Mammogram, left breast, CC view. 50-year-old patient.
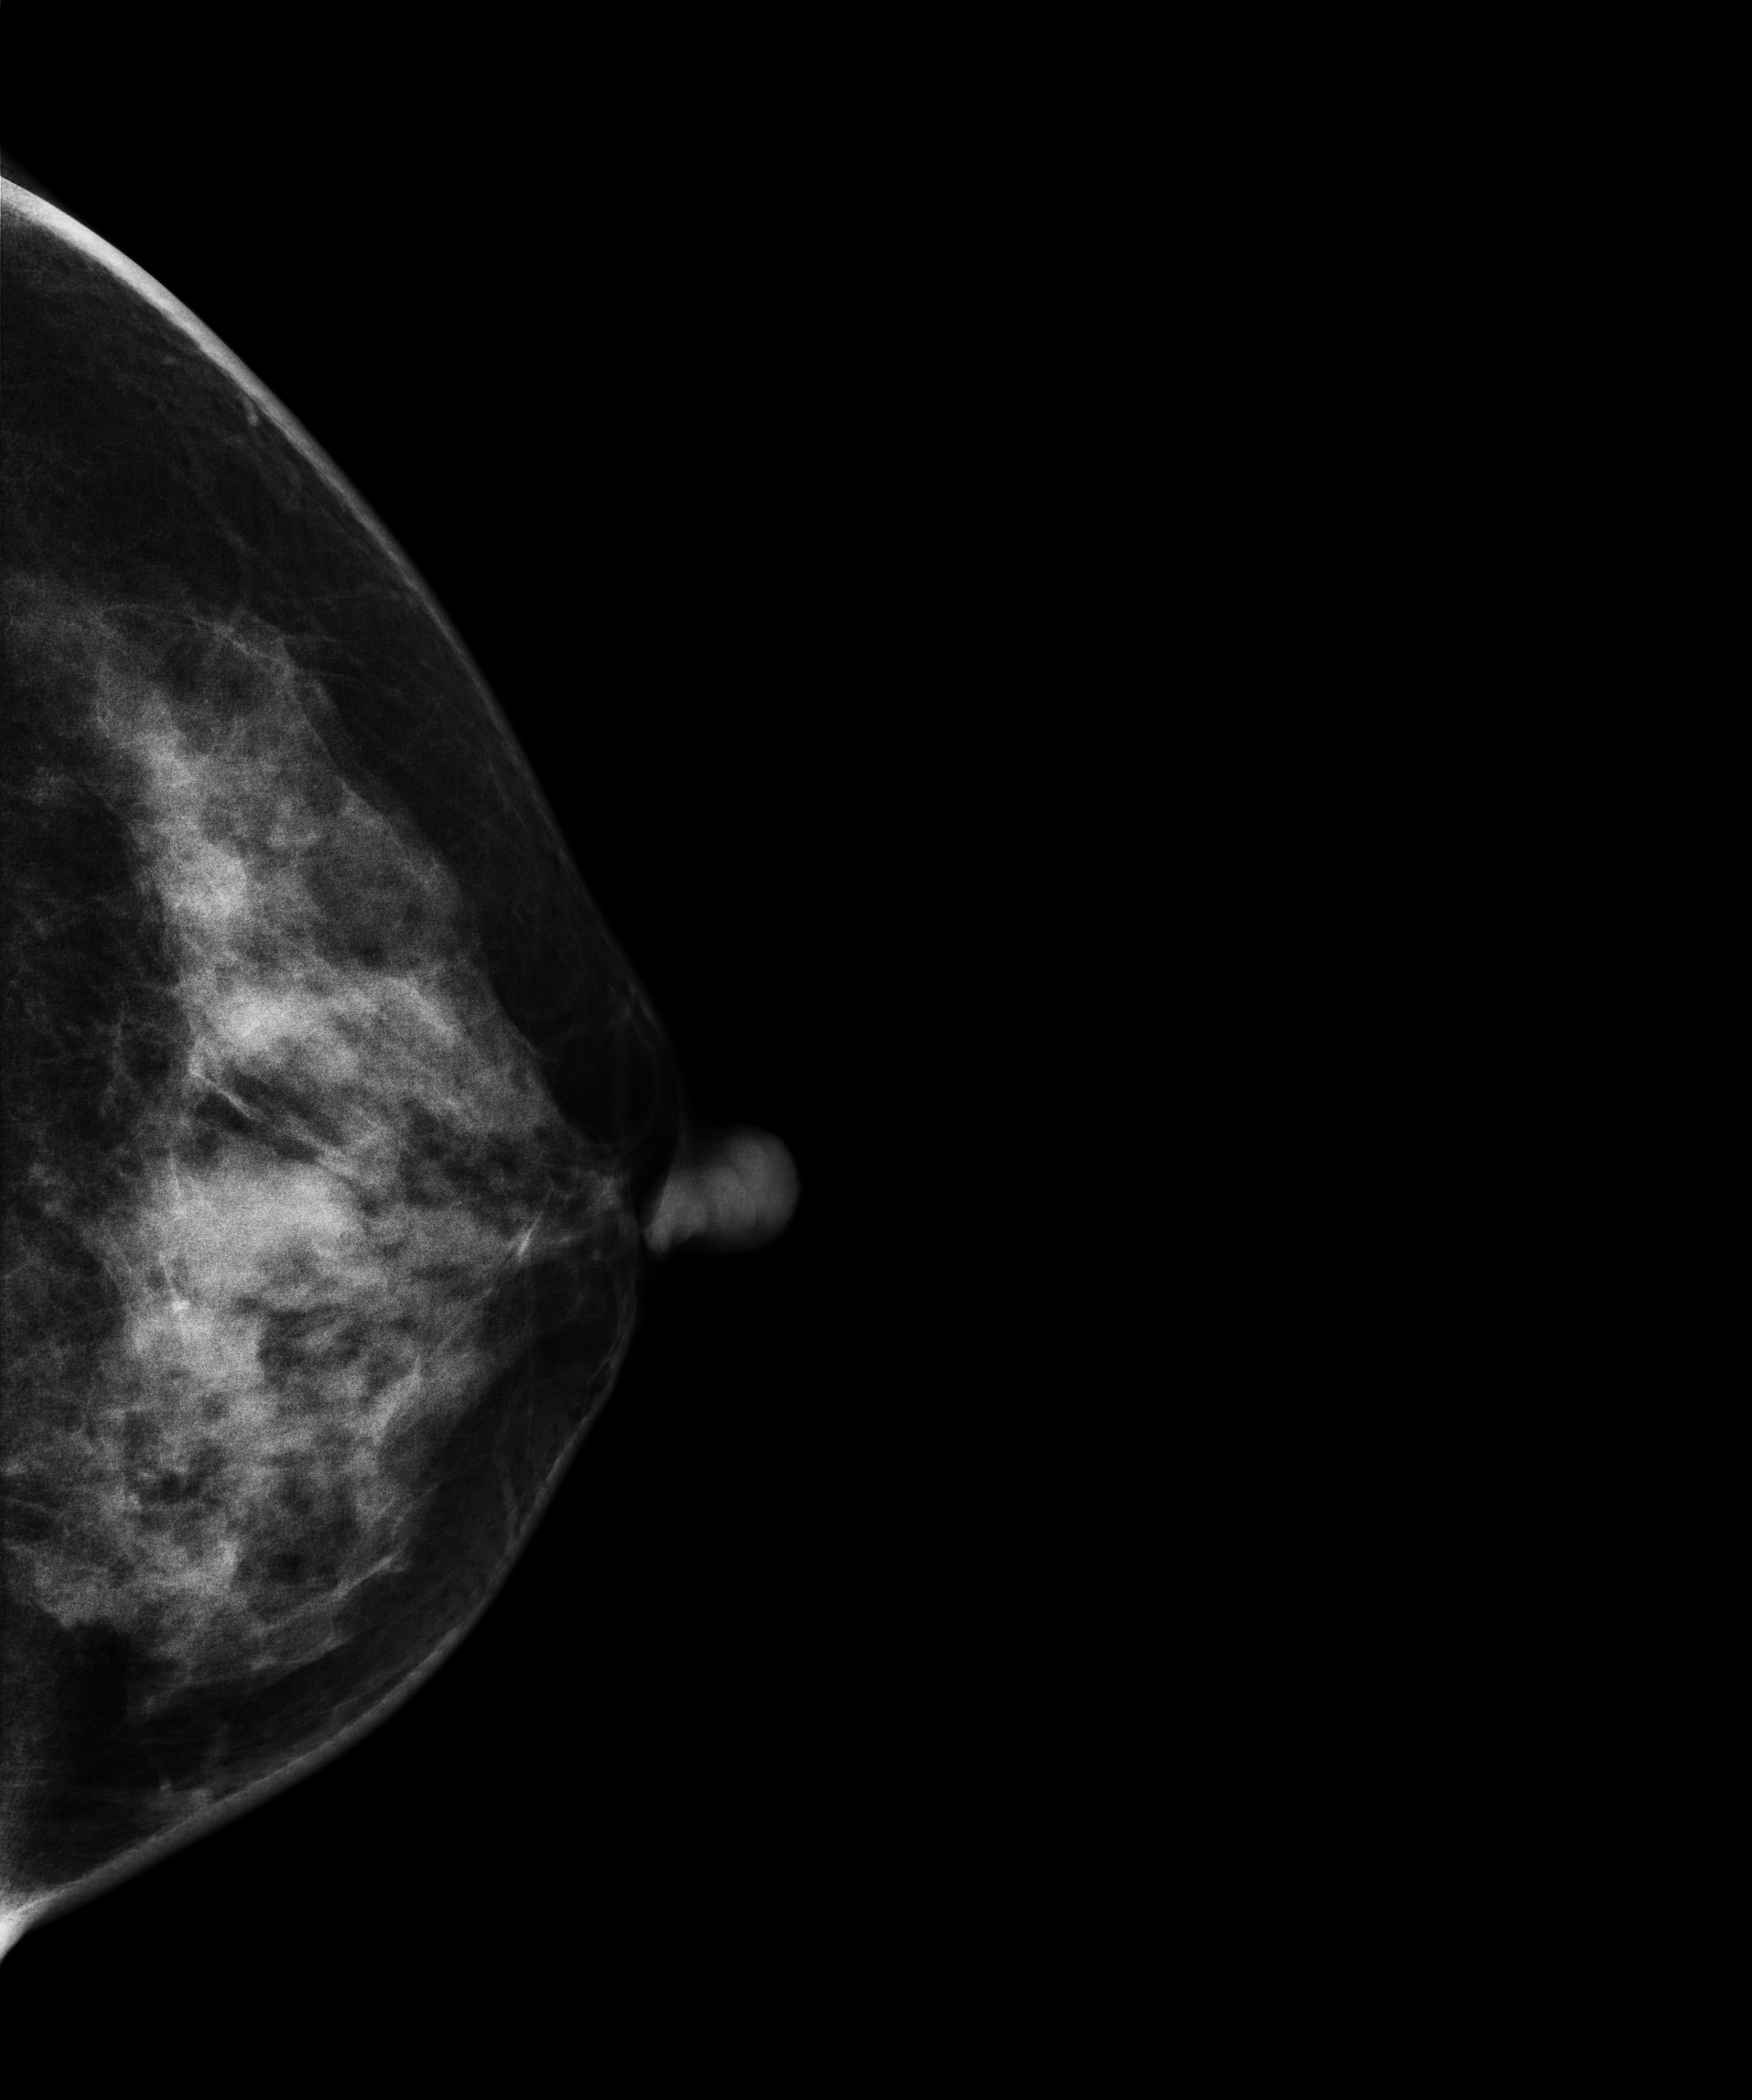
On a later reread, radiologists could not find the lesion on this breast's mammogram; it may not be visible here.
This breast has a mass and calcifications, biopsy-proven benign.